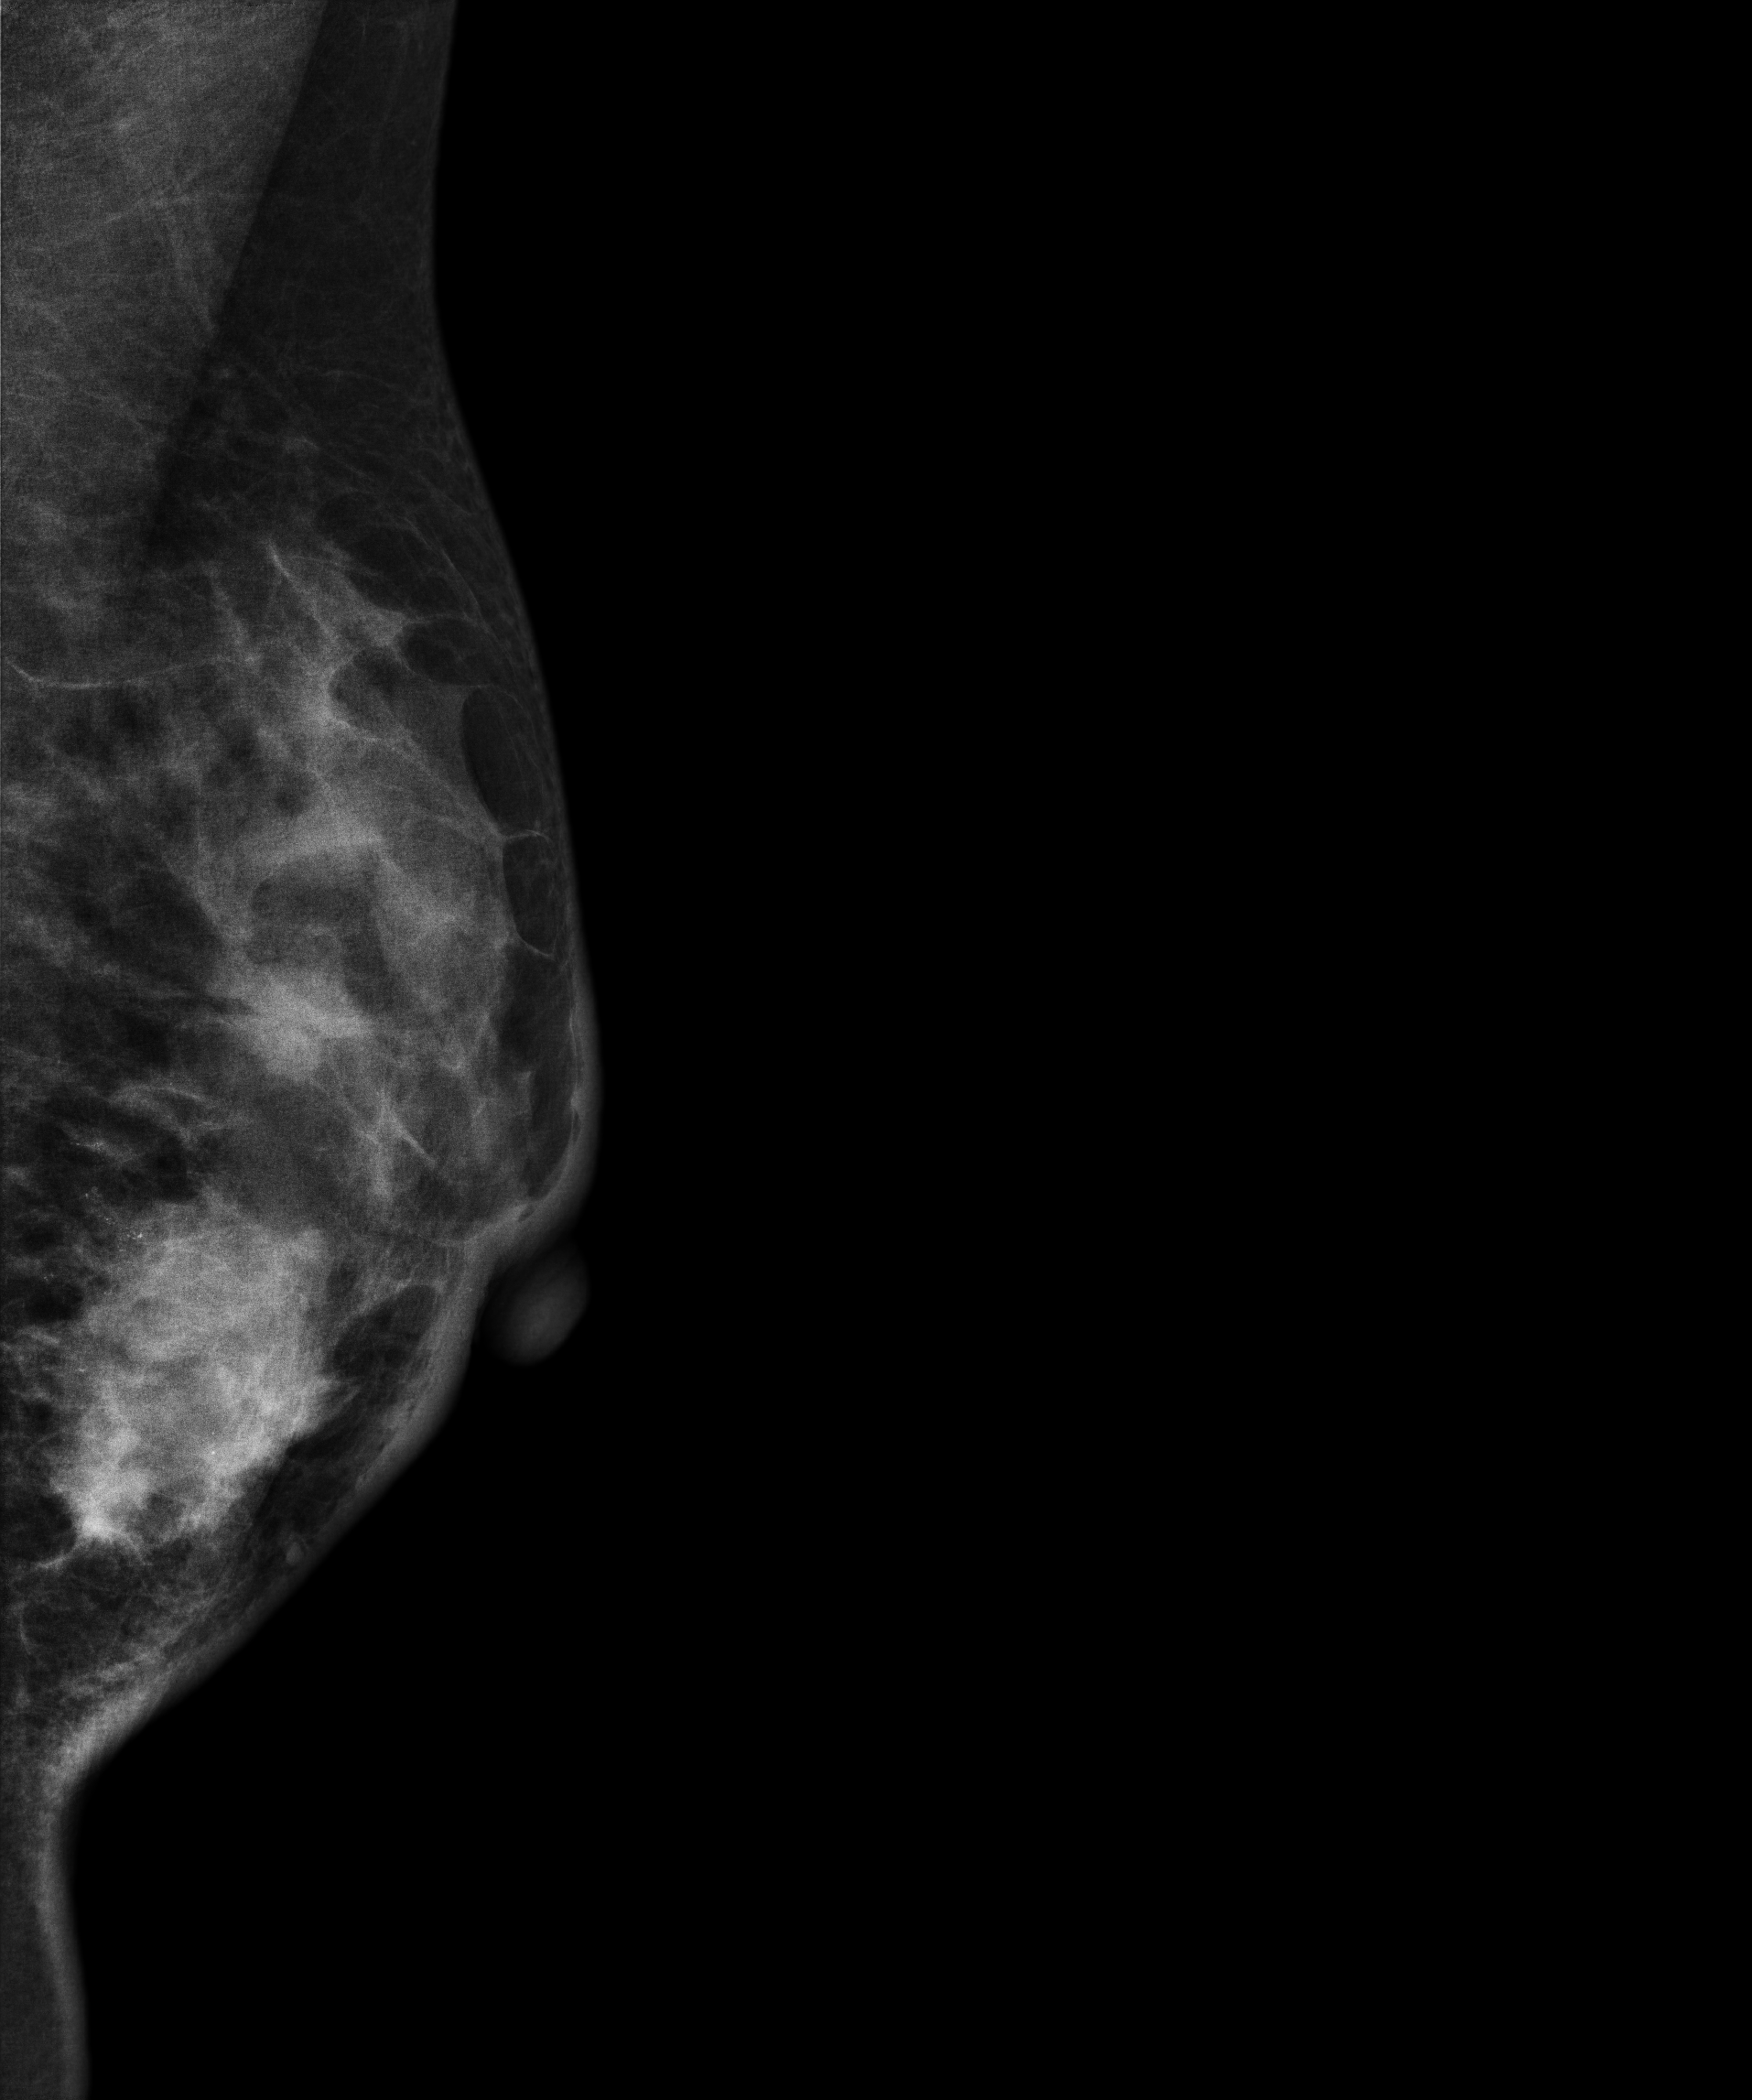
MLO mammogram of the left breast. 32 y/o patient.
This breast has a mass and calcifications, pathology-confirmed malignant.